Mammogram — left MLO. 46 y/o patient.
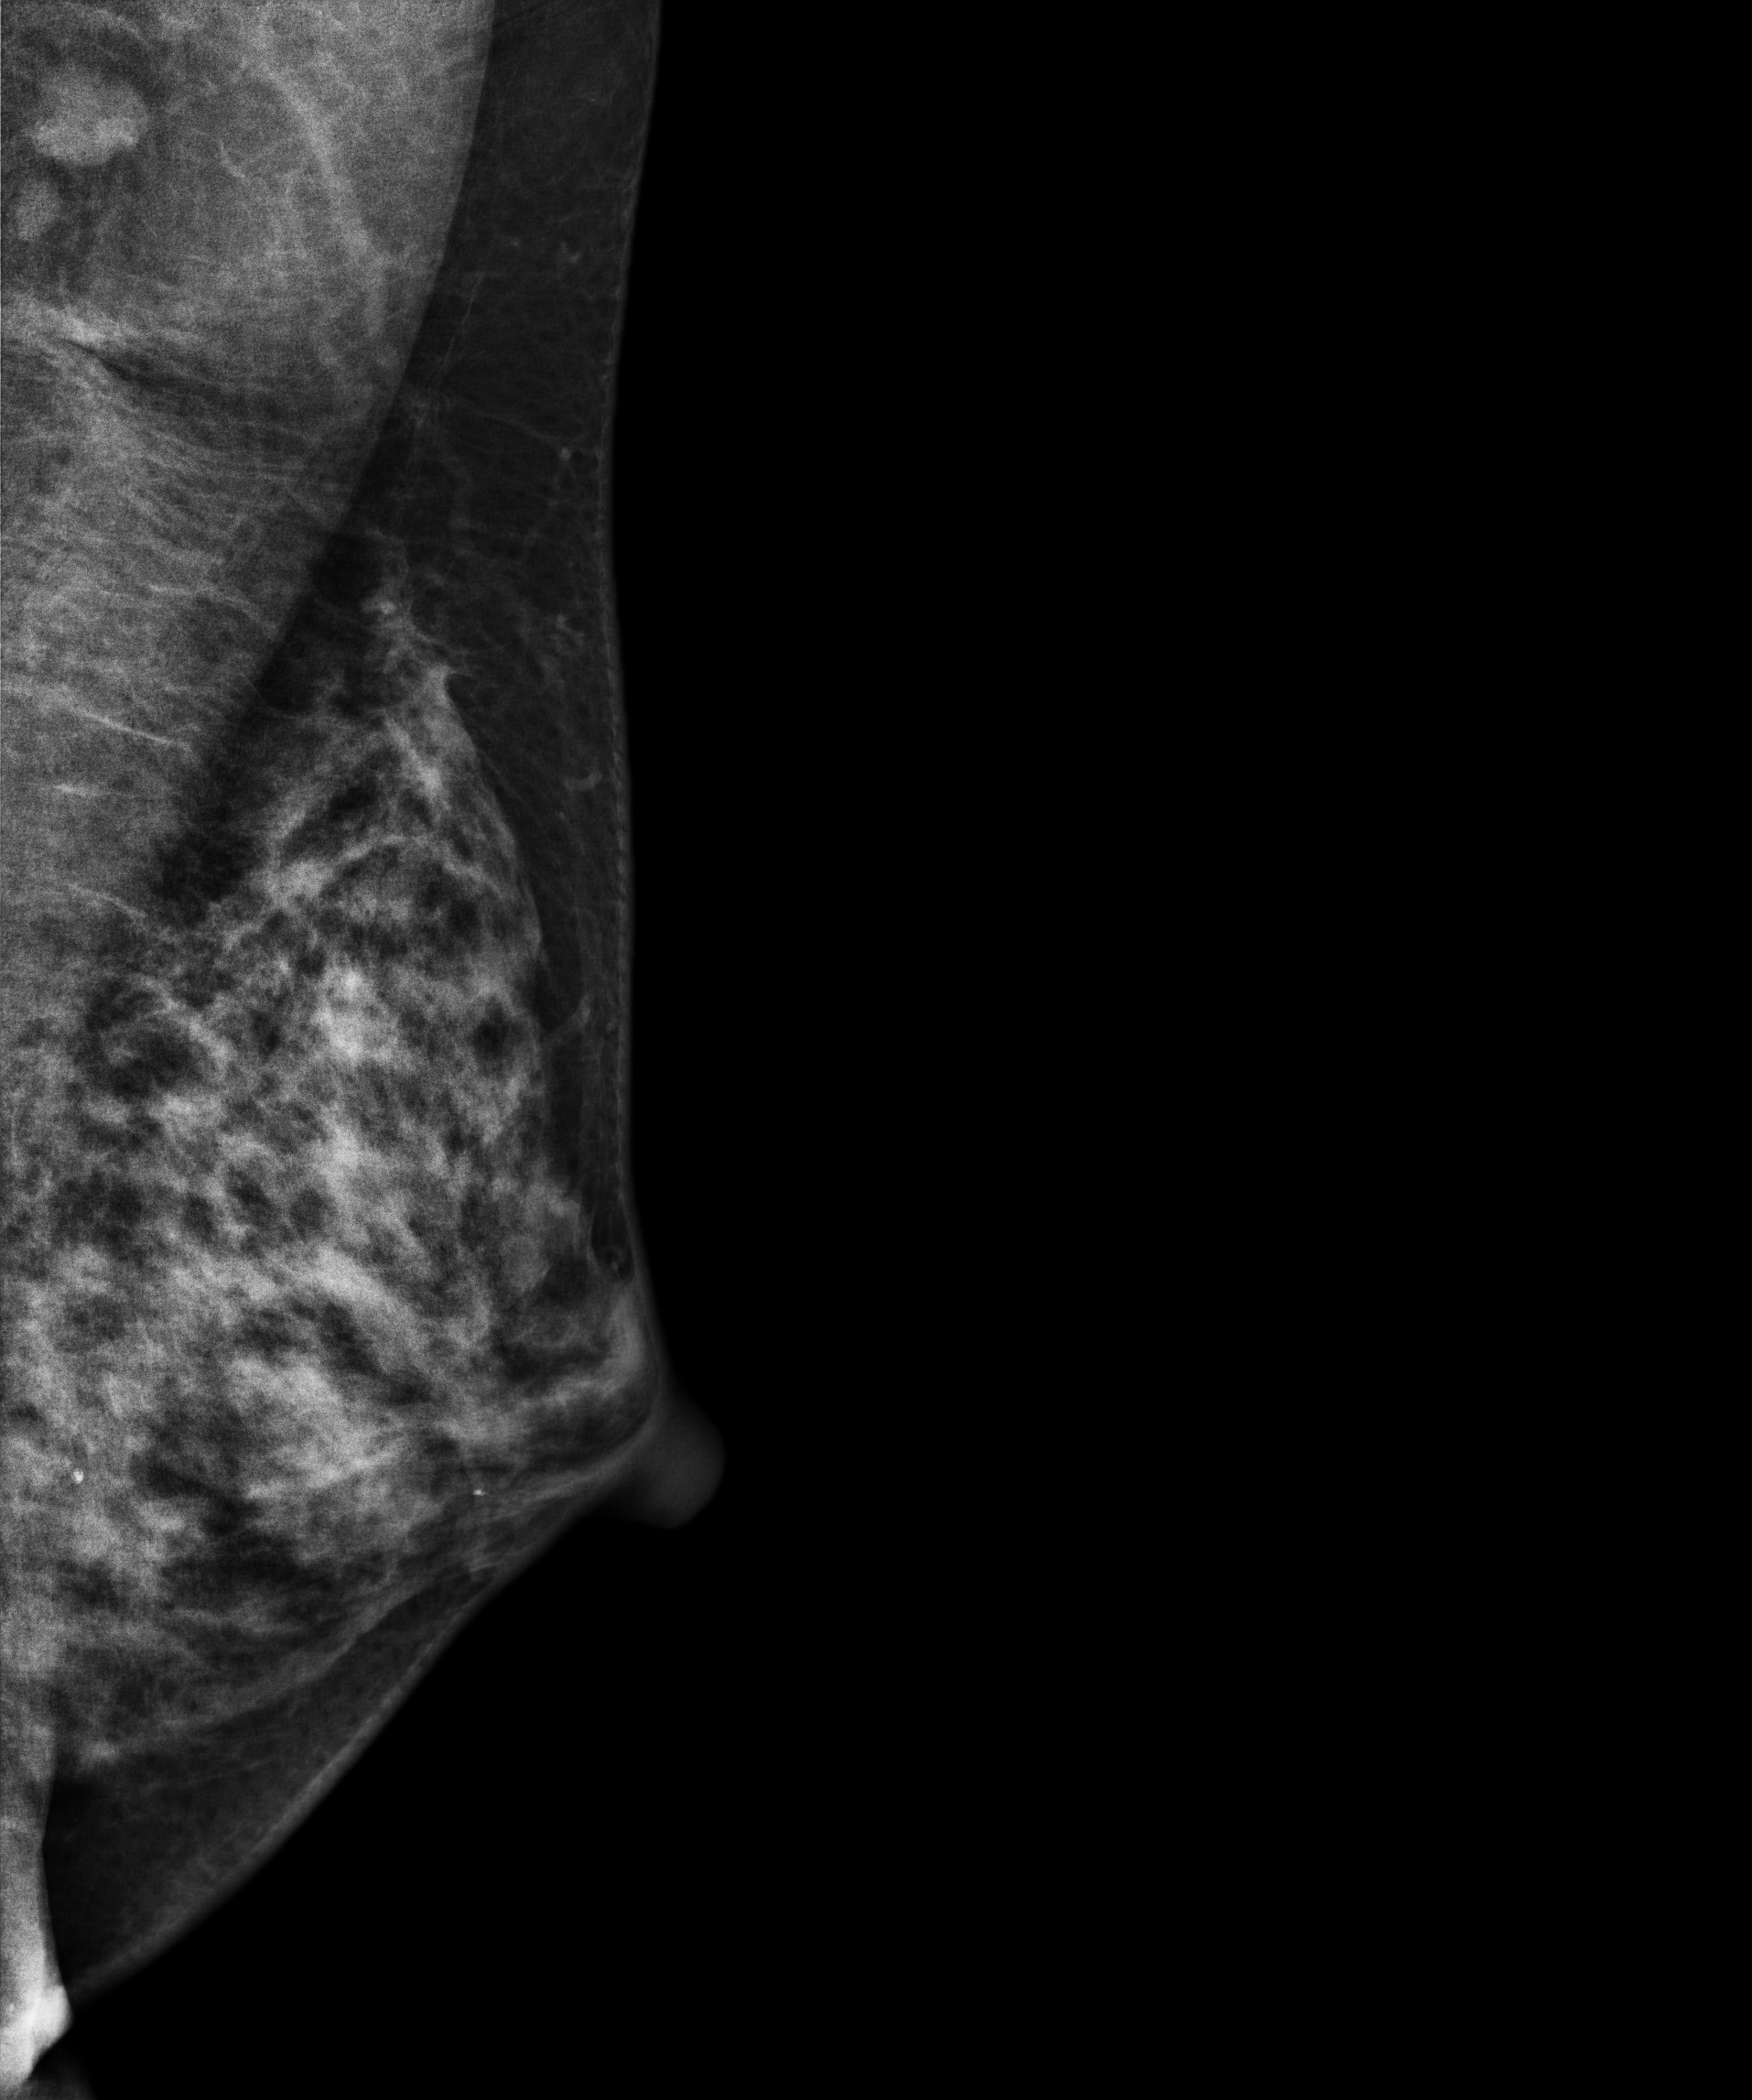
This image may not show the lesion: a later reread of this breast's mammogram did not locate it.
This breast has a mass, biopsy-confirmed benign.